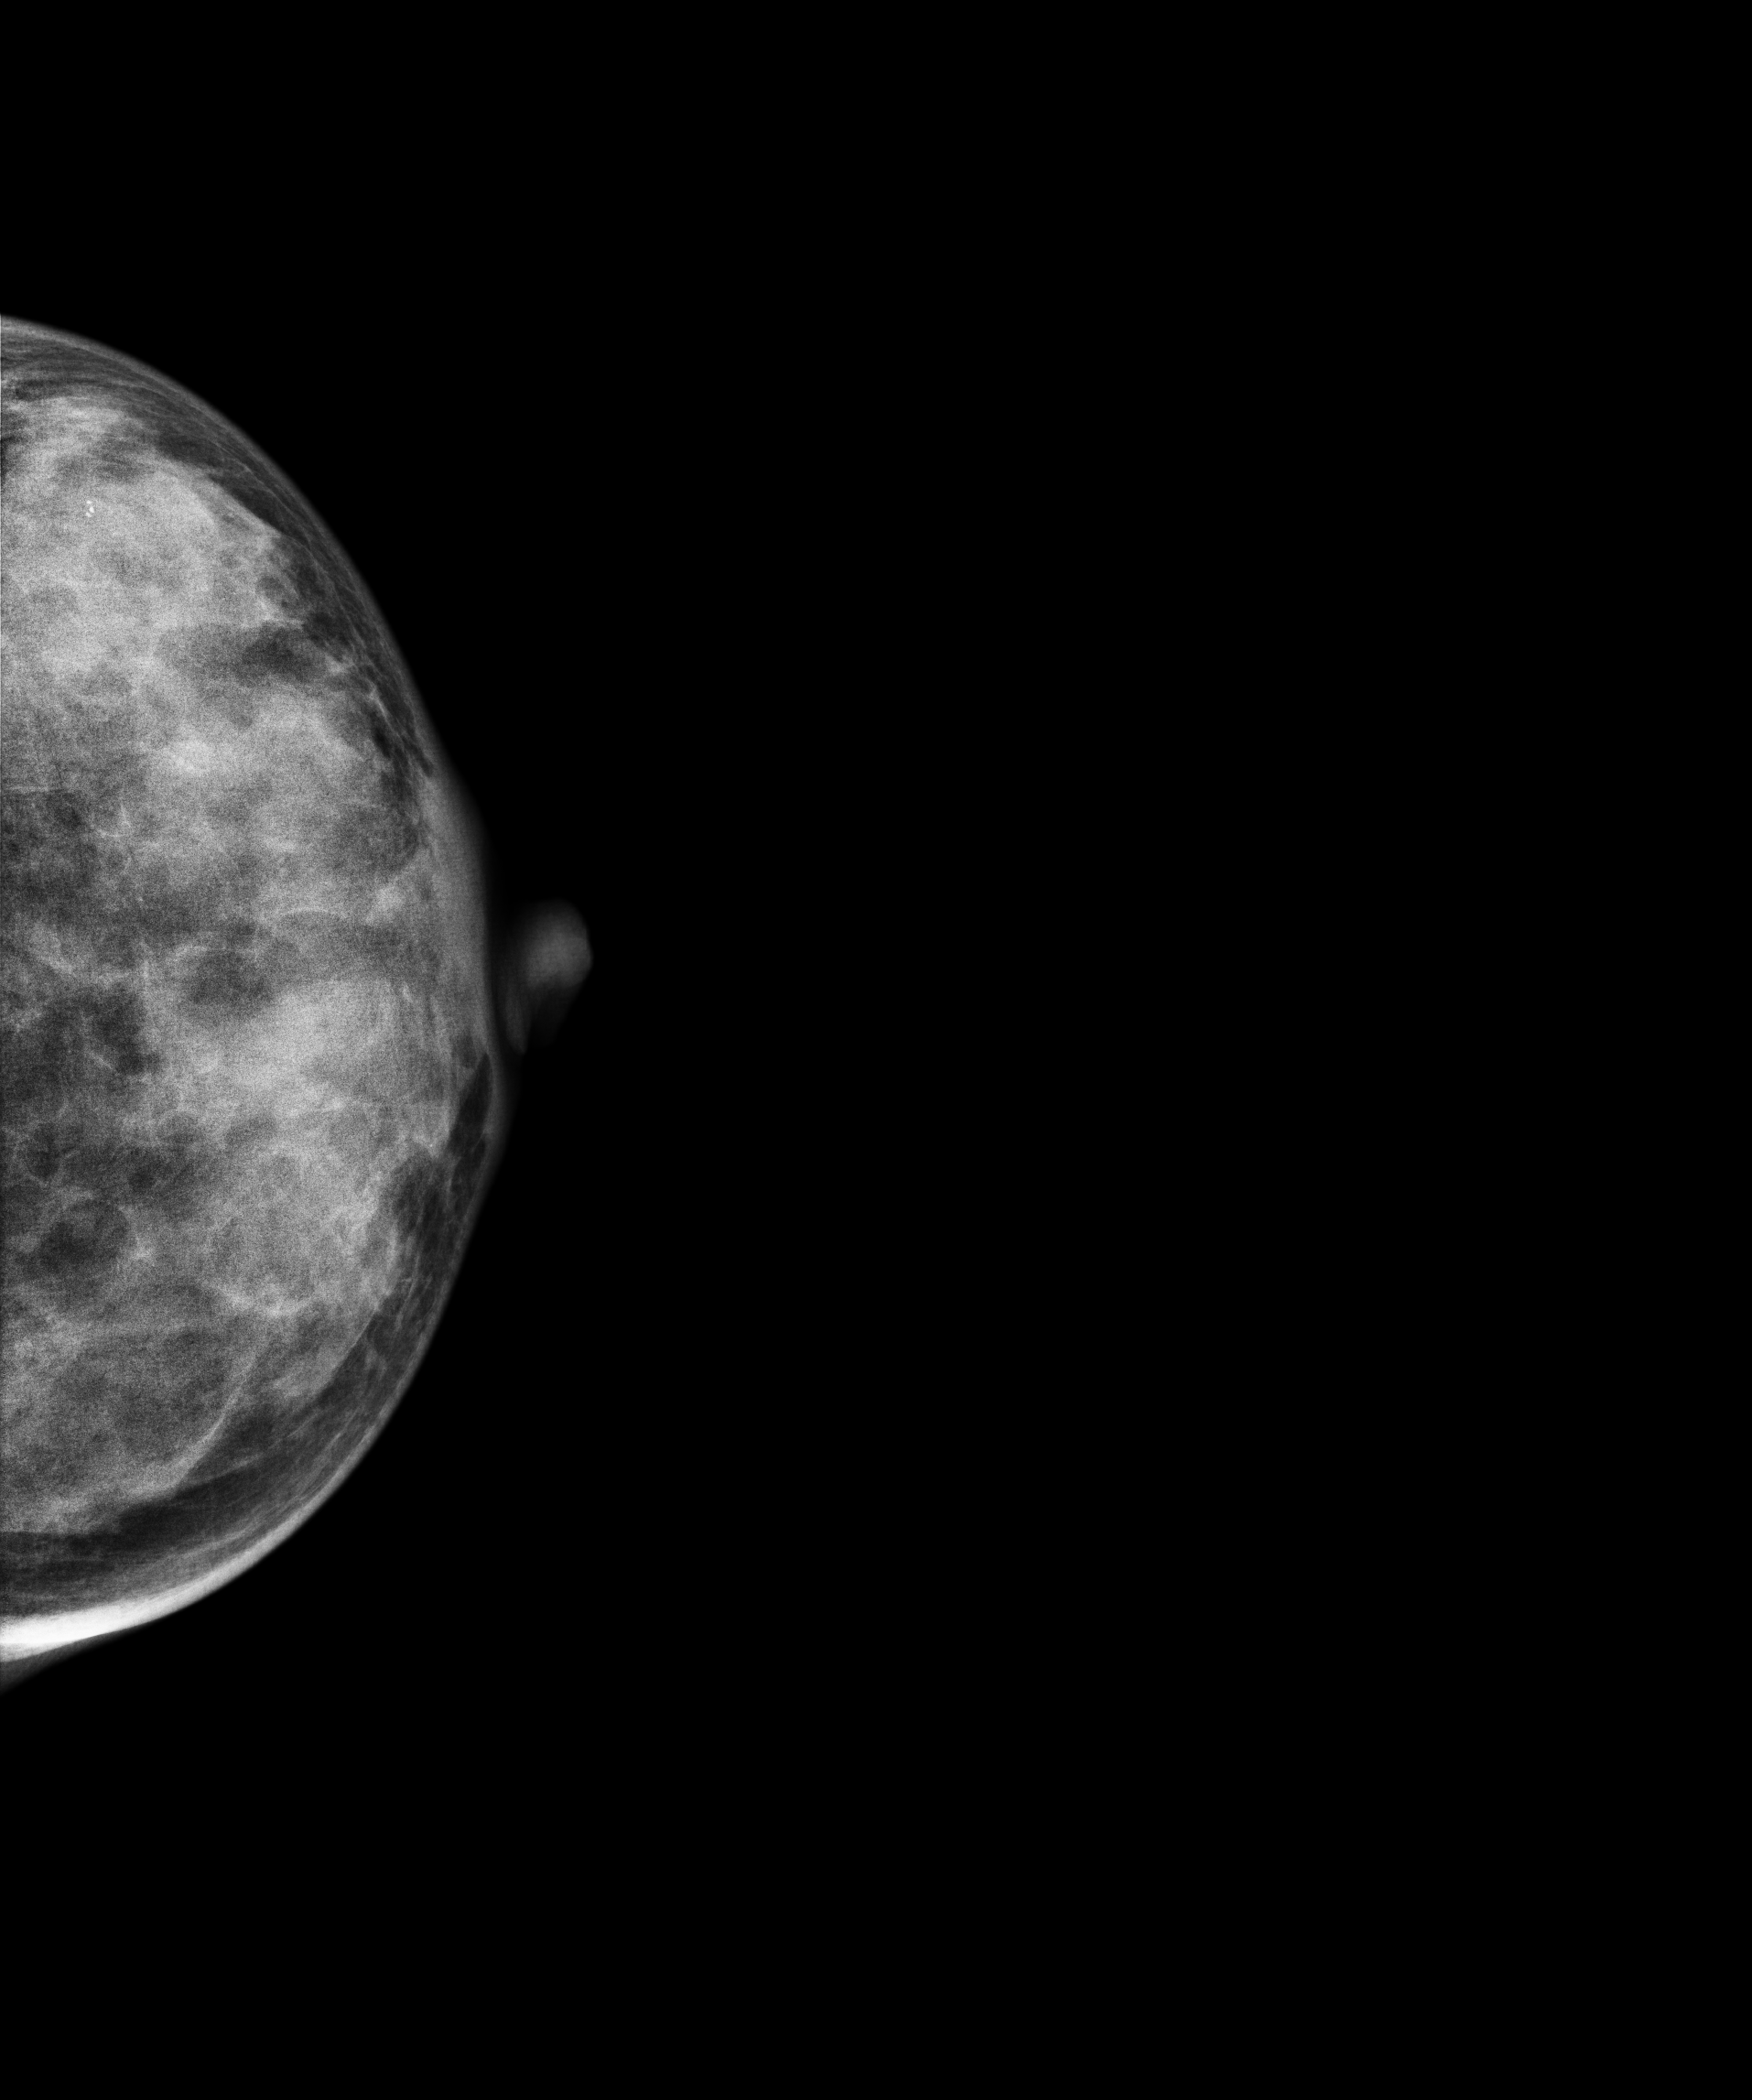
Mammogram — left CC. 33-year-old patient.
This breast has a mass, biopsy-confirmed malignant. Molecular subtype: HER2-enriched.